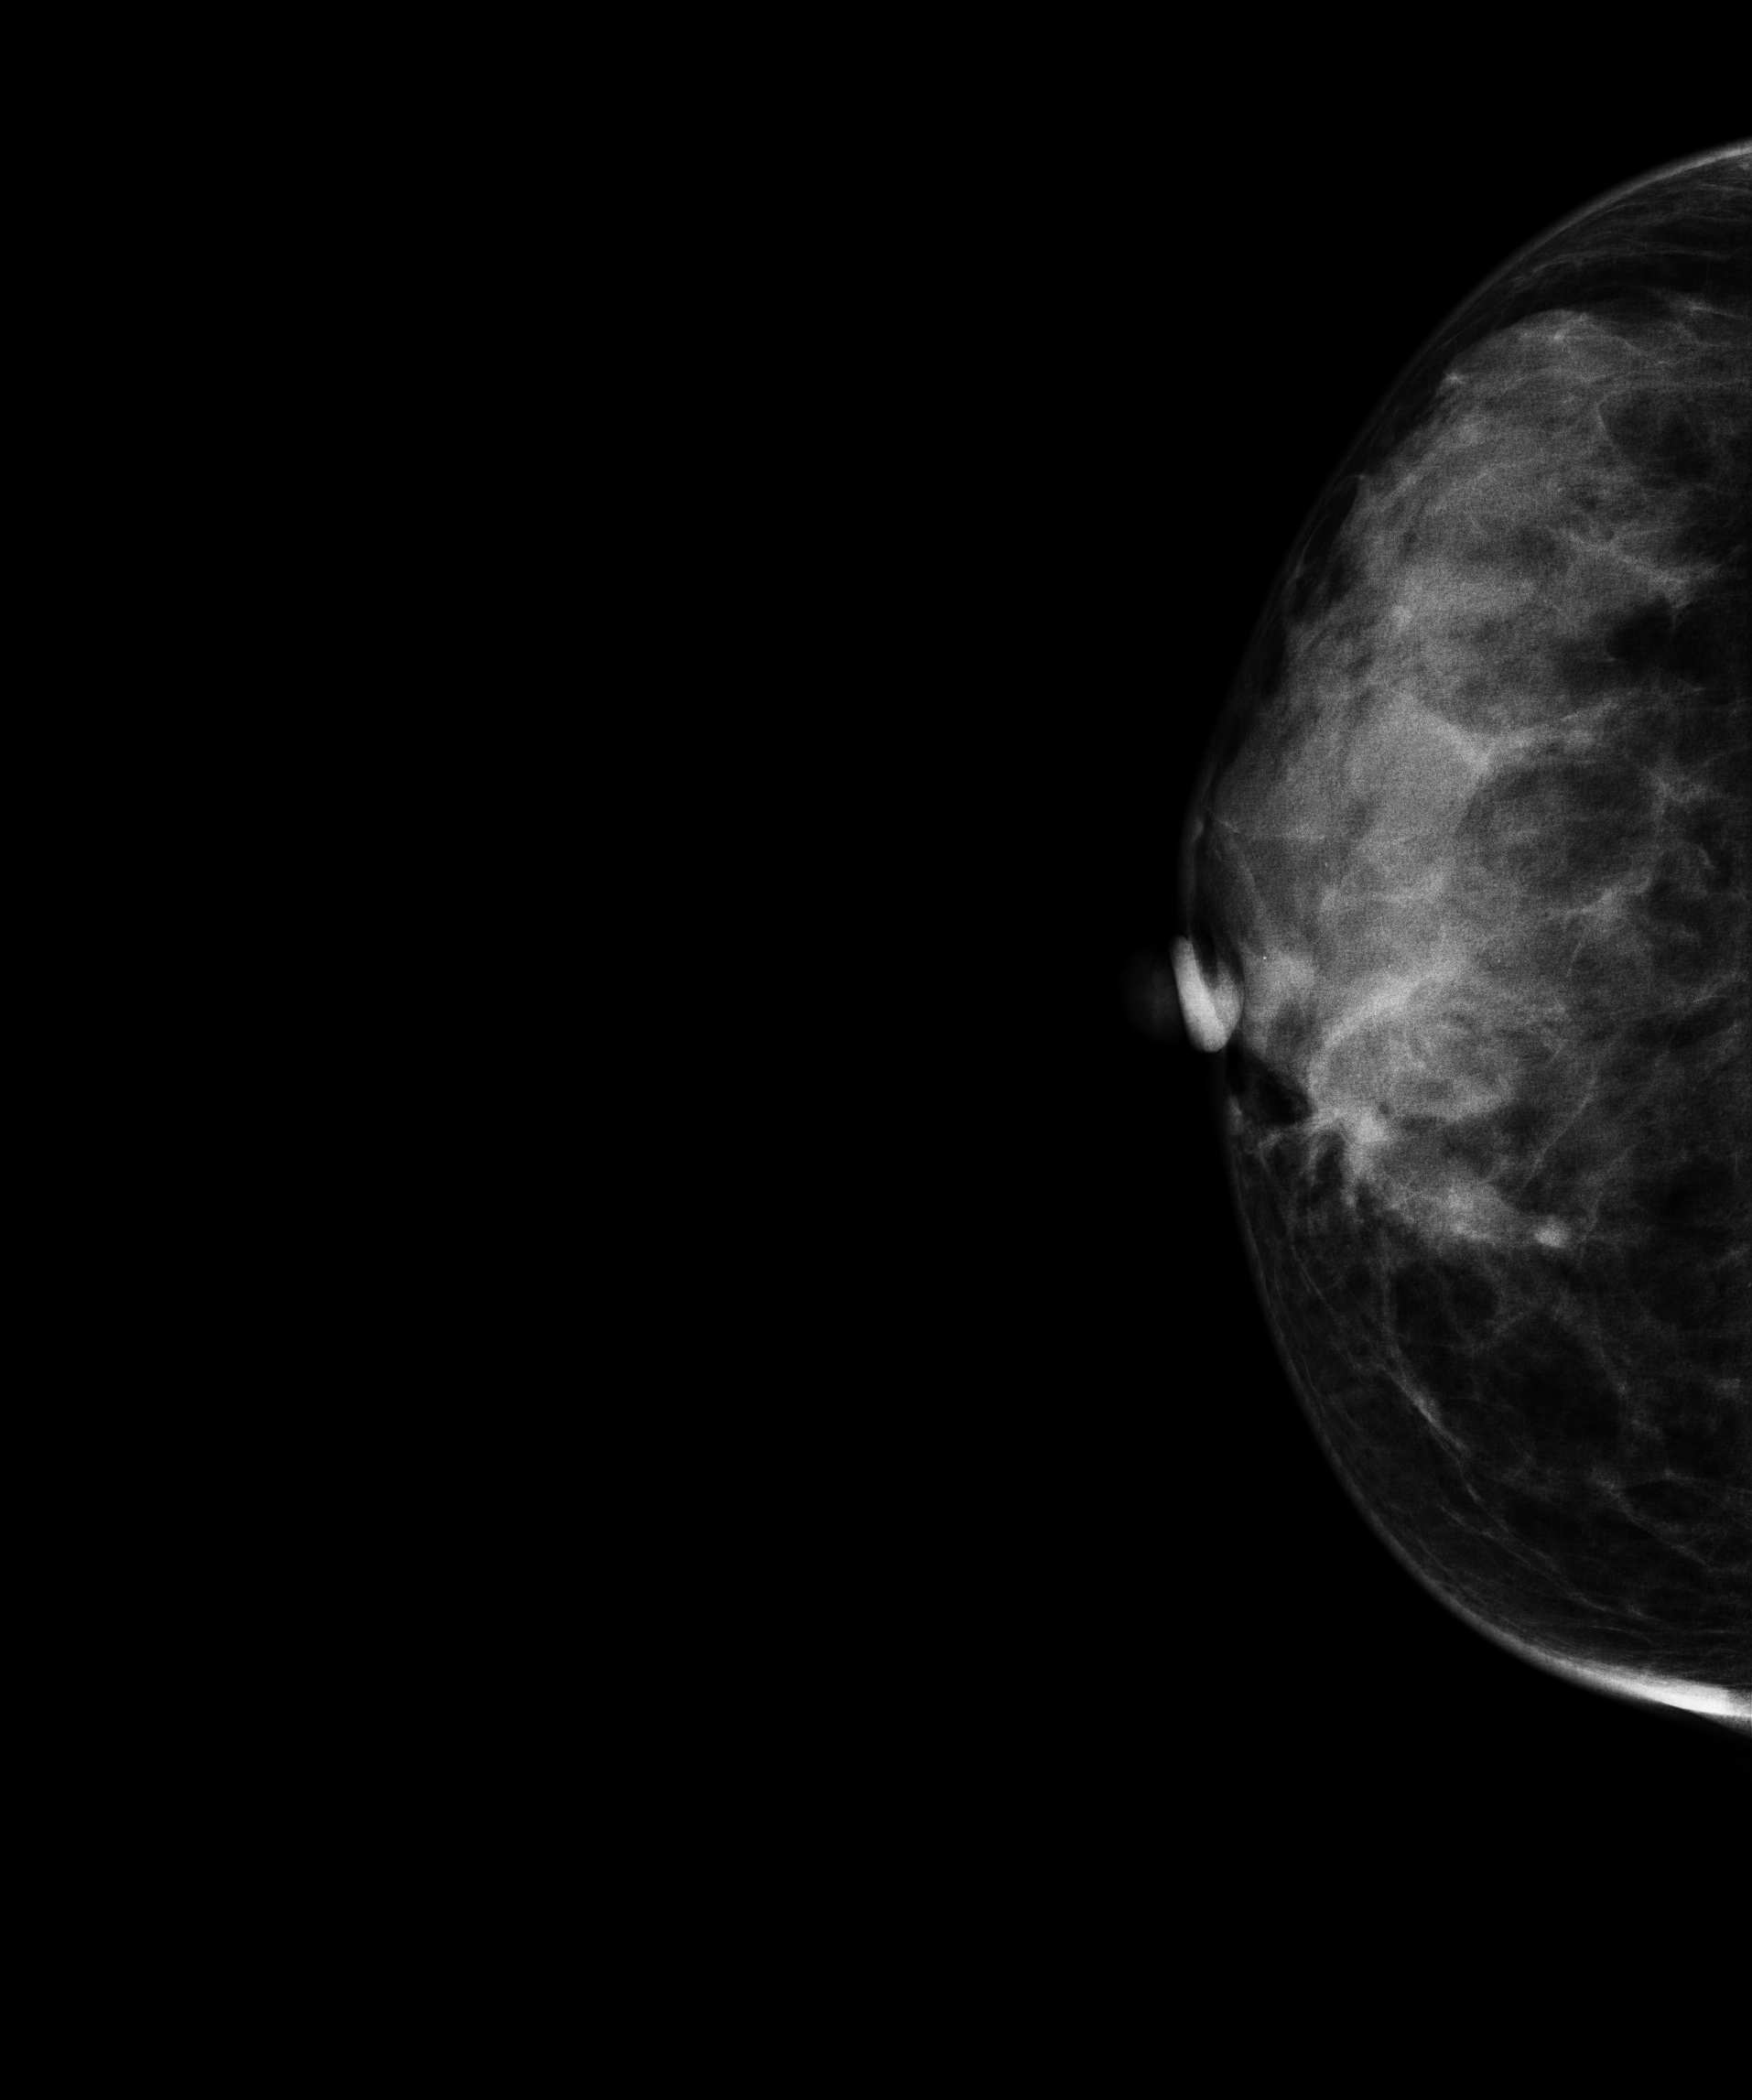
Right-breast mammogram, cranio-caudal. 33-year-old patient.
This breast has a mass and calcifications, pathology-confirmed malignant.